Mammogram, left breast, cranio-caudal view. 55 y/o patient.
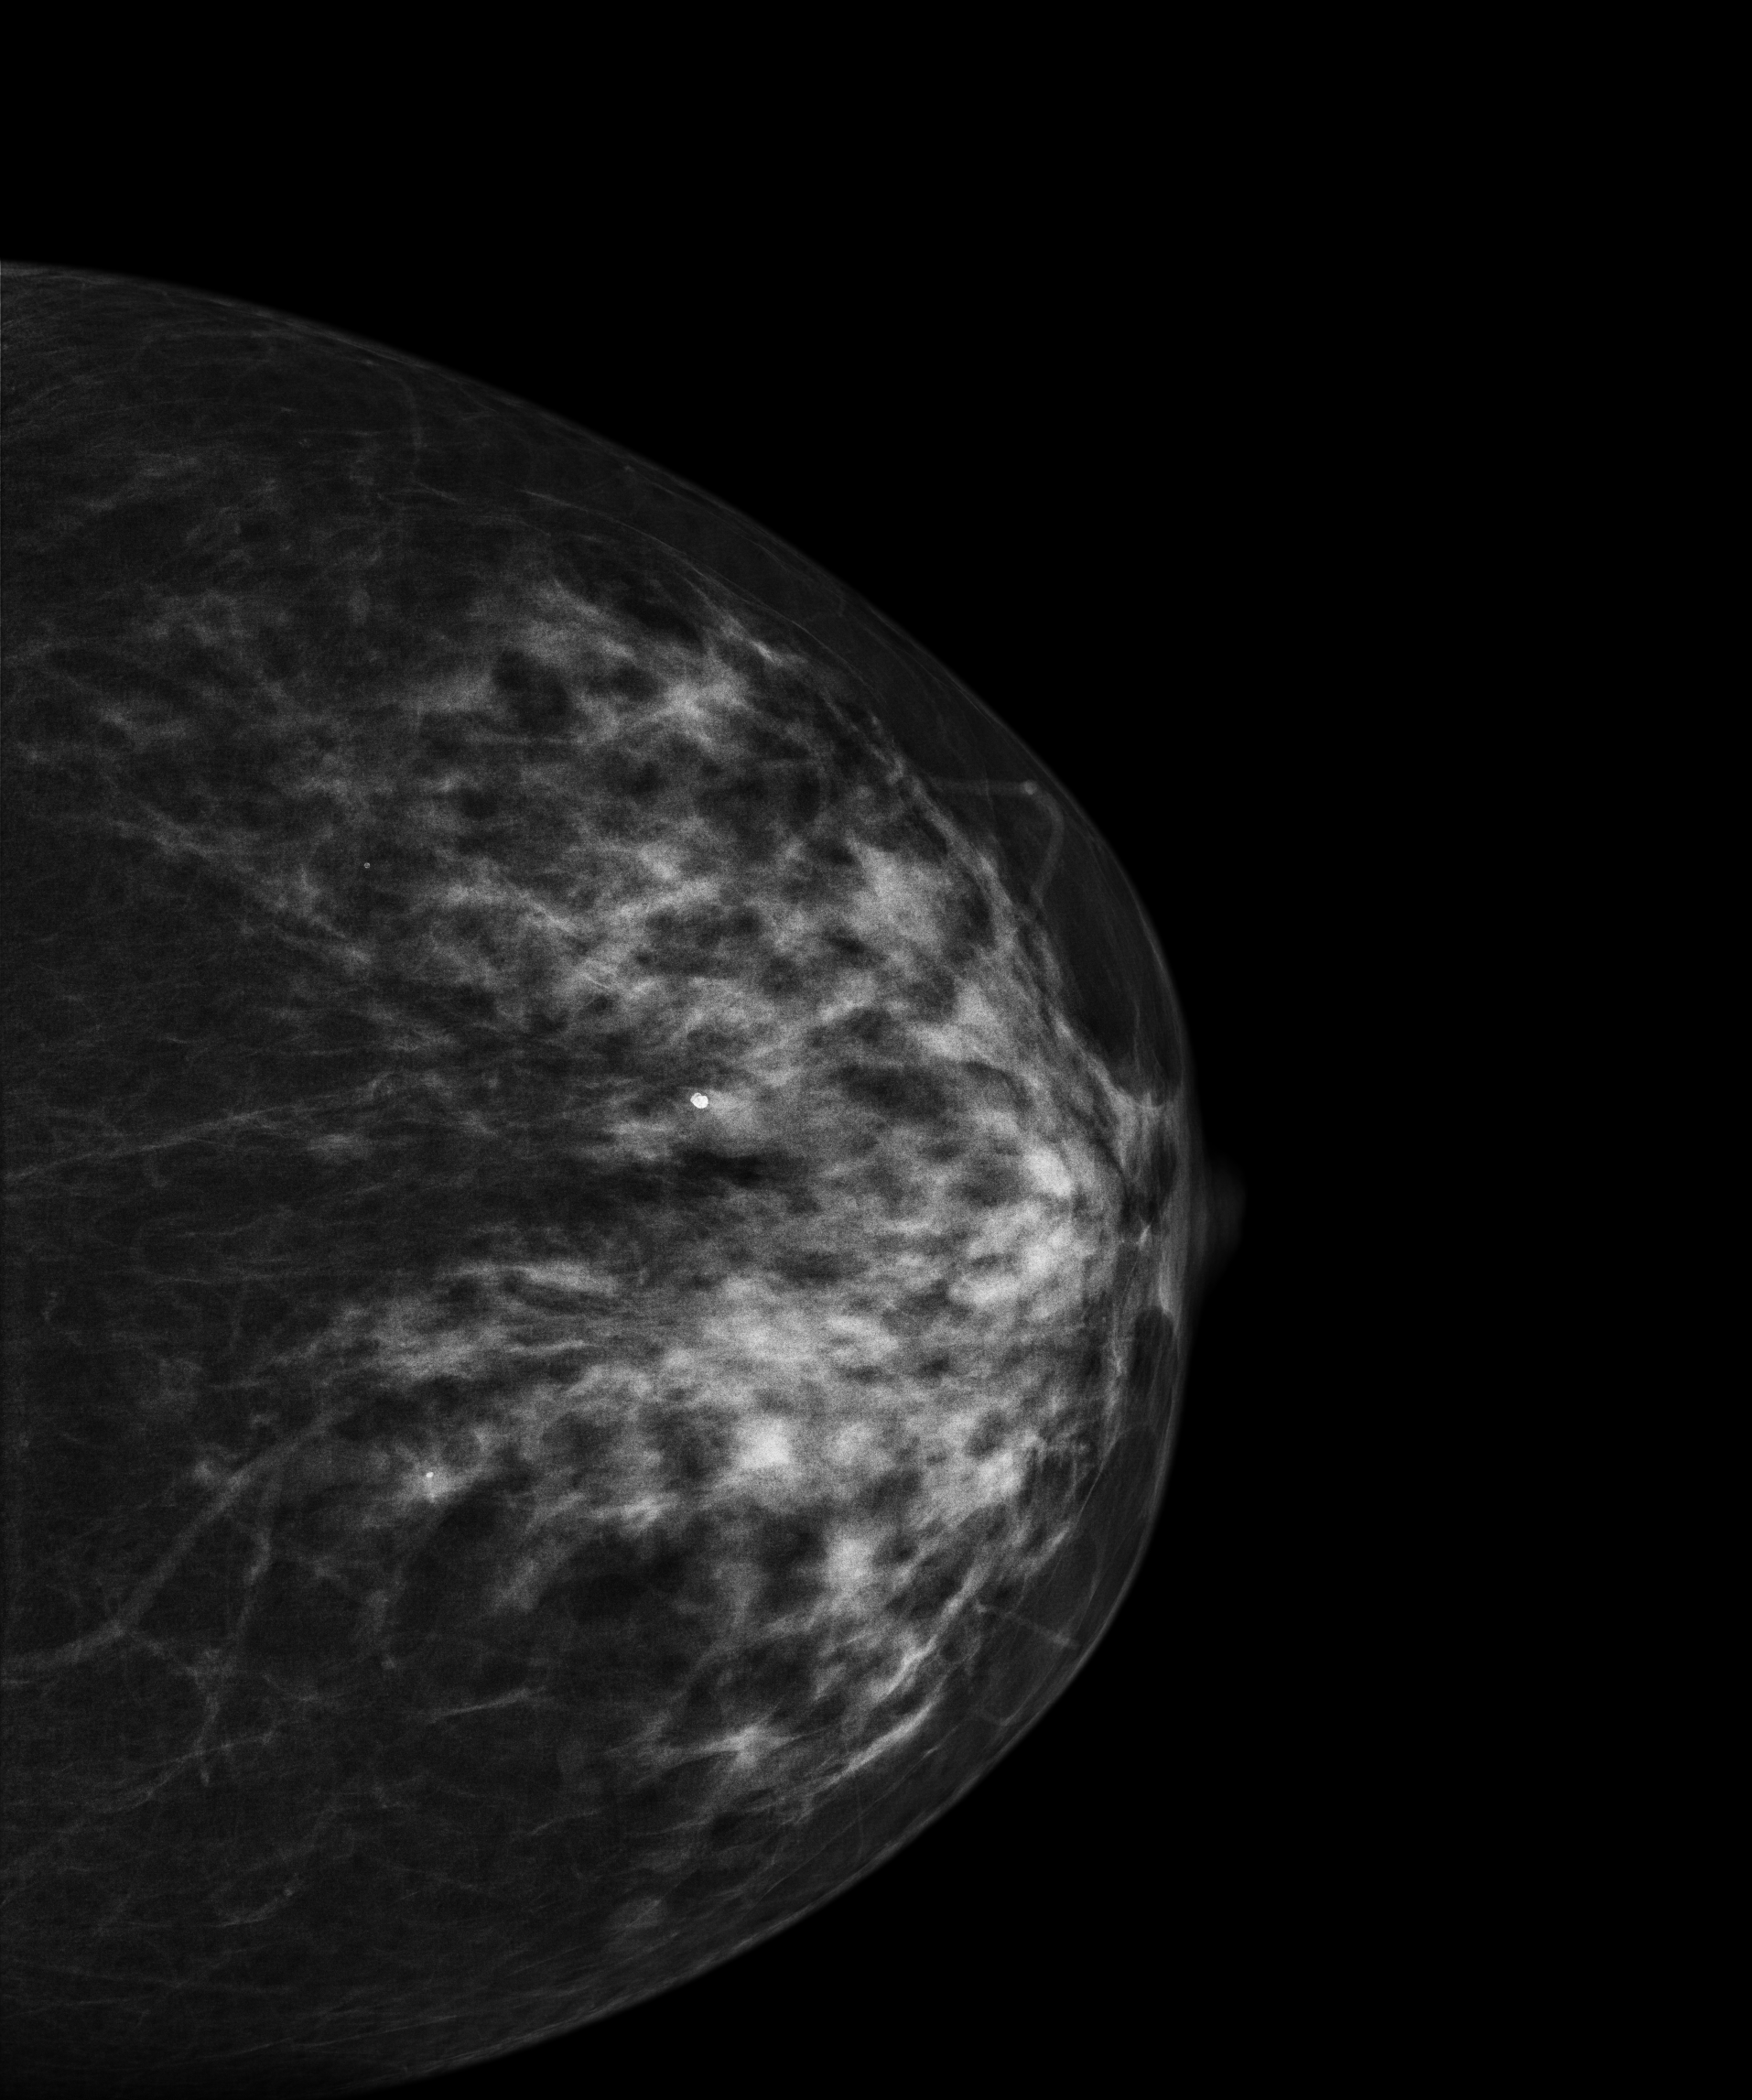
Contralateral breast — no documented abnormality on this side.